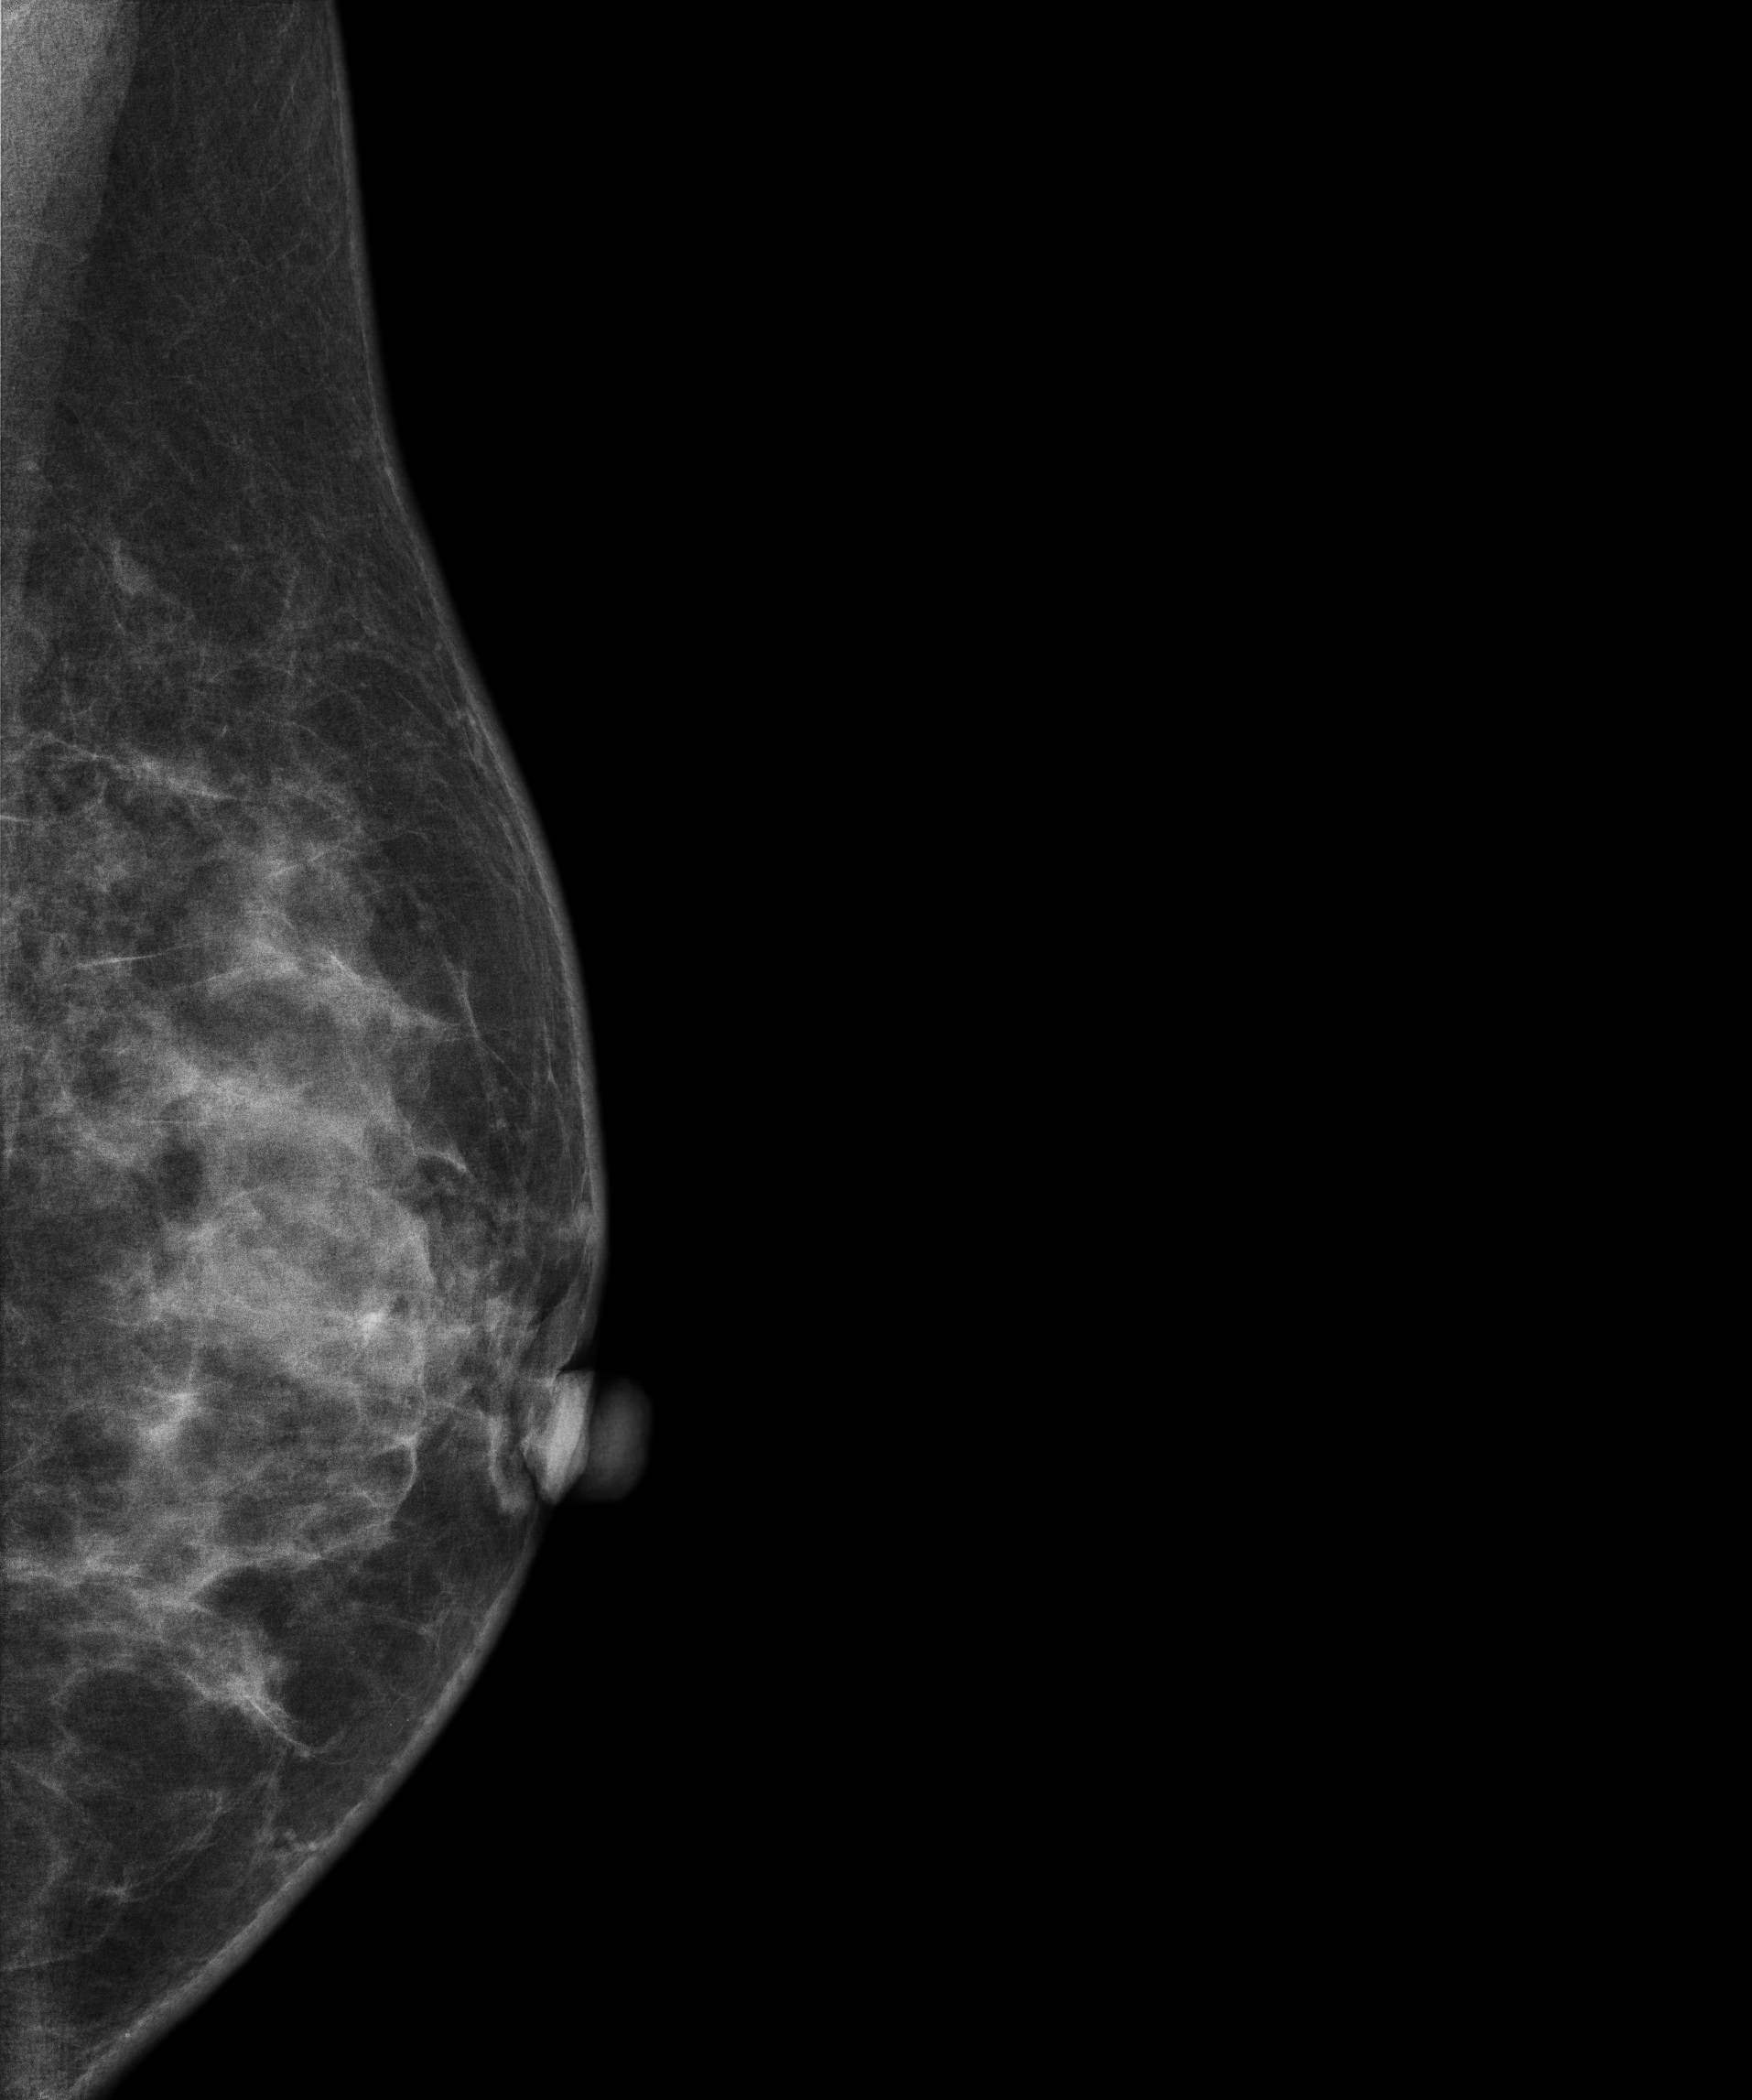
Mammogram — left medio-lateral oblique. 44-year-old patient.
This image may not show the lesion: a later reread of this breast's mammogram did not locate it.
This breast has a mass, pathology-confirmed malignant. Molecular subtype: luminal B.